Mammogram — left MLO. 37-year-old patient.
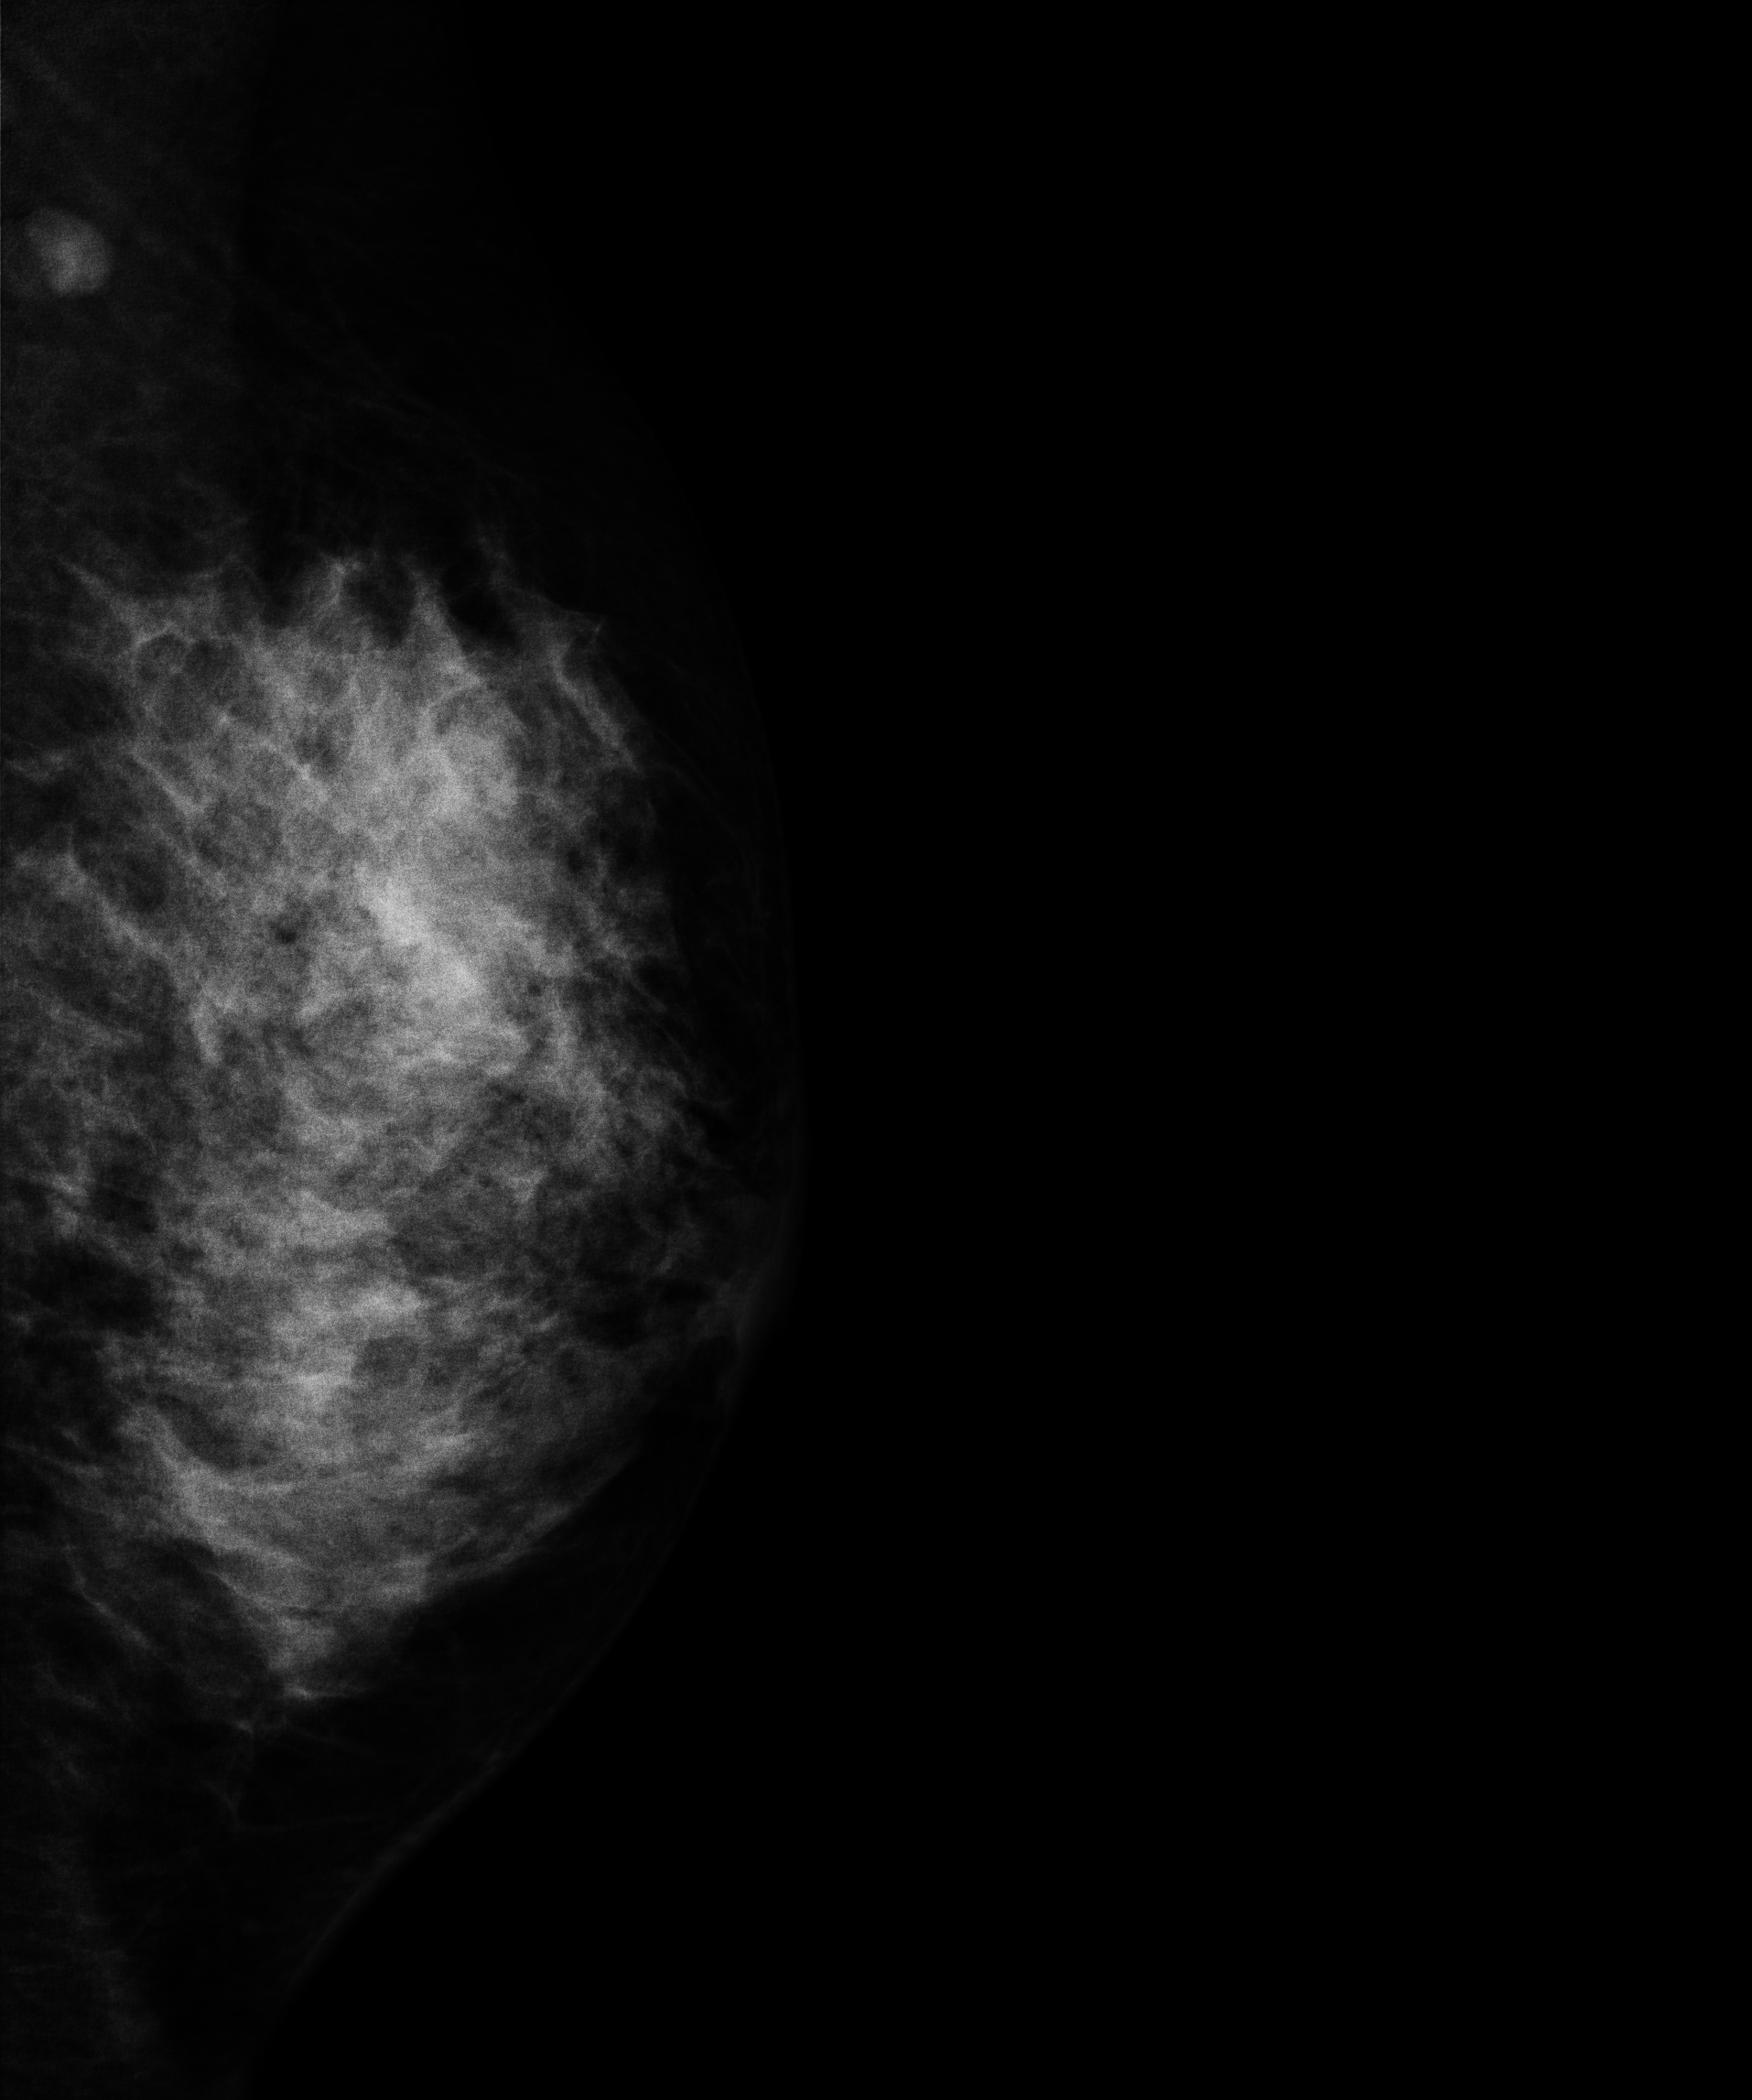
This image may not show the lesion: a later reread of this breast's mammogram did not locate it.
This breast has a mass, biopsy-proven benign.